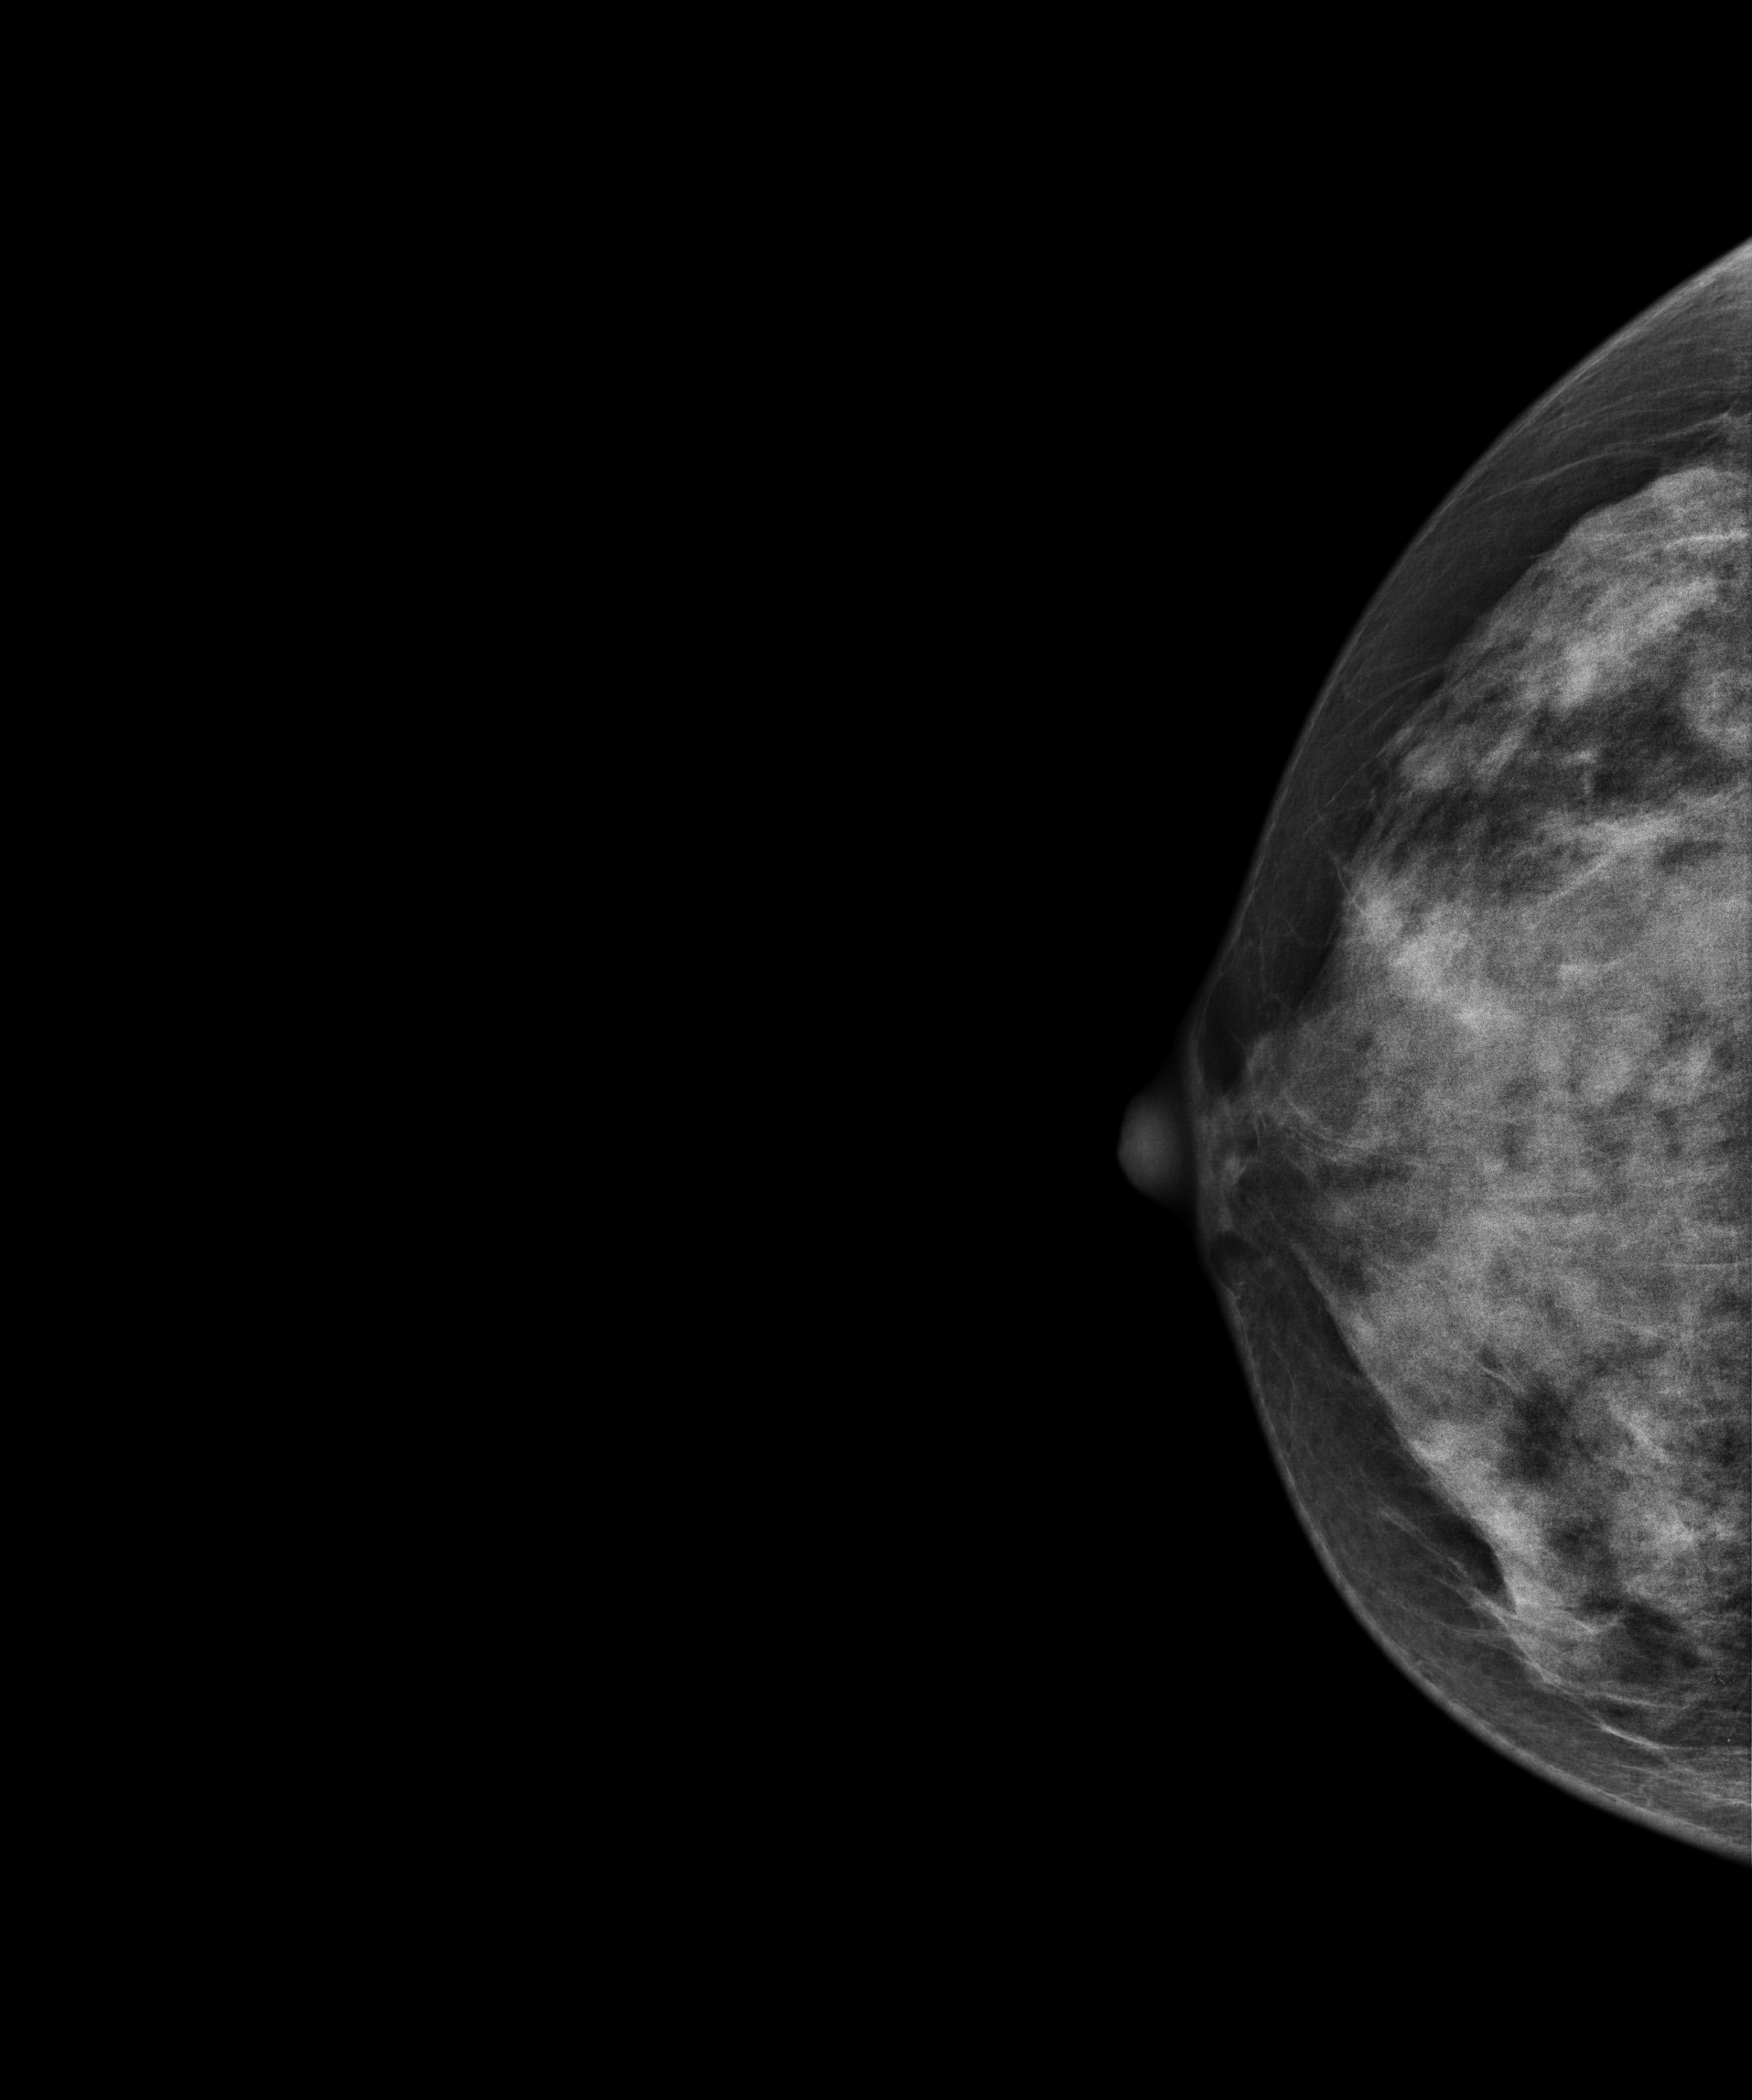
Cranio-caudal mammogram of the right breast. 46 y/o patient.
Contralateral breast — no documented abnormality on this side.